Right-breast mammogram, medio-lateral oblique. 31 y/o patient.
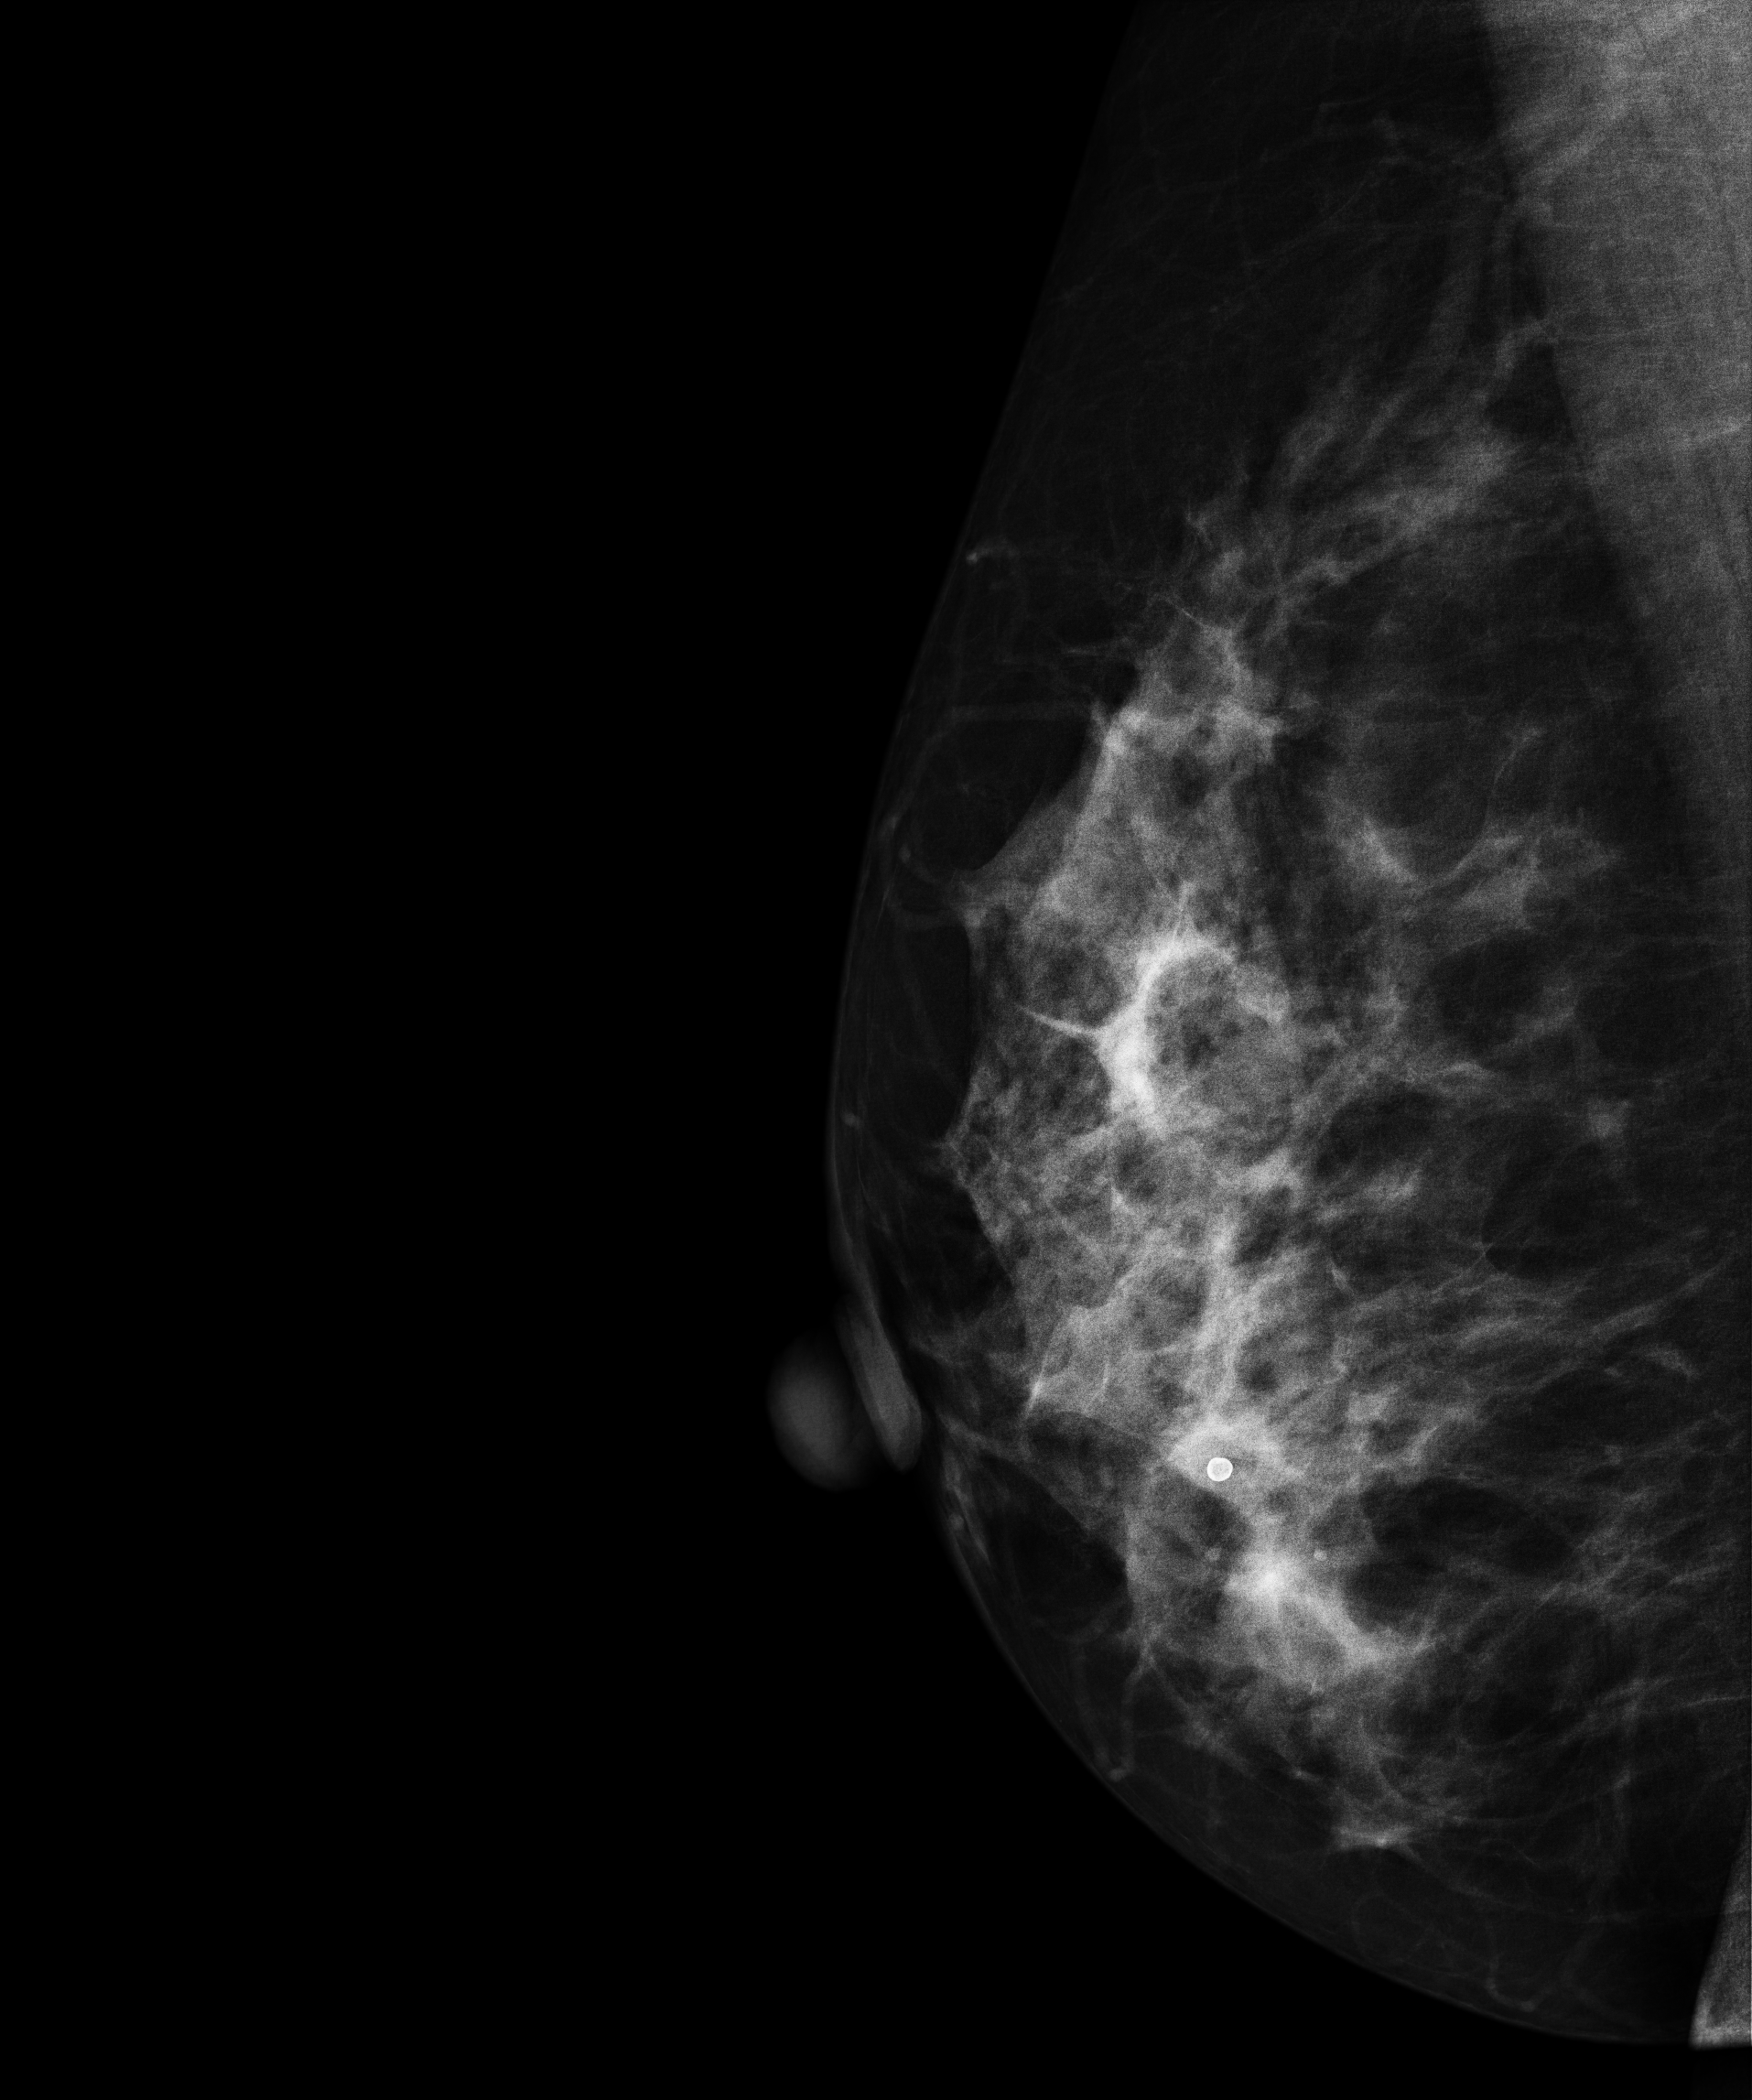
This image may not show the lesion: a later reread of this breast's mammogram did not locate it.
This breast has calcifications, biopsy-proven benign.